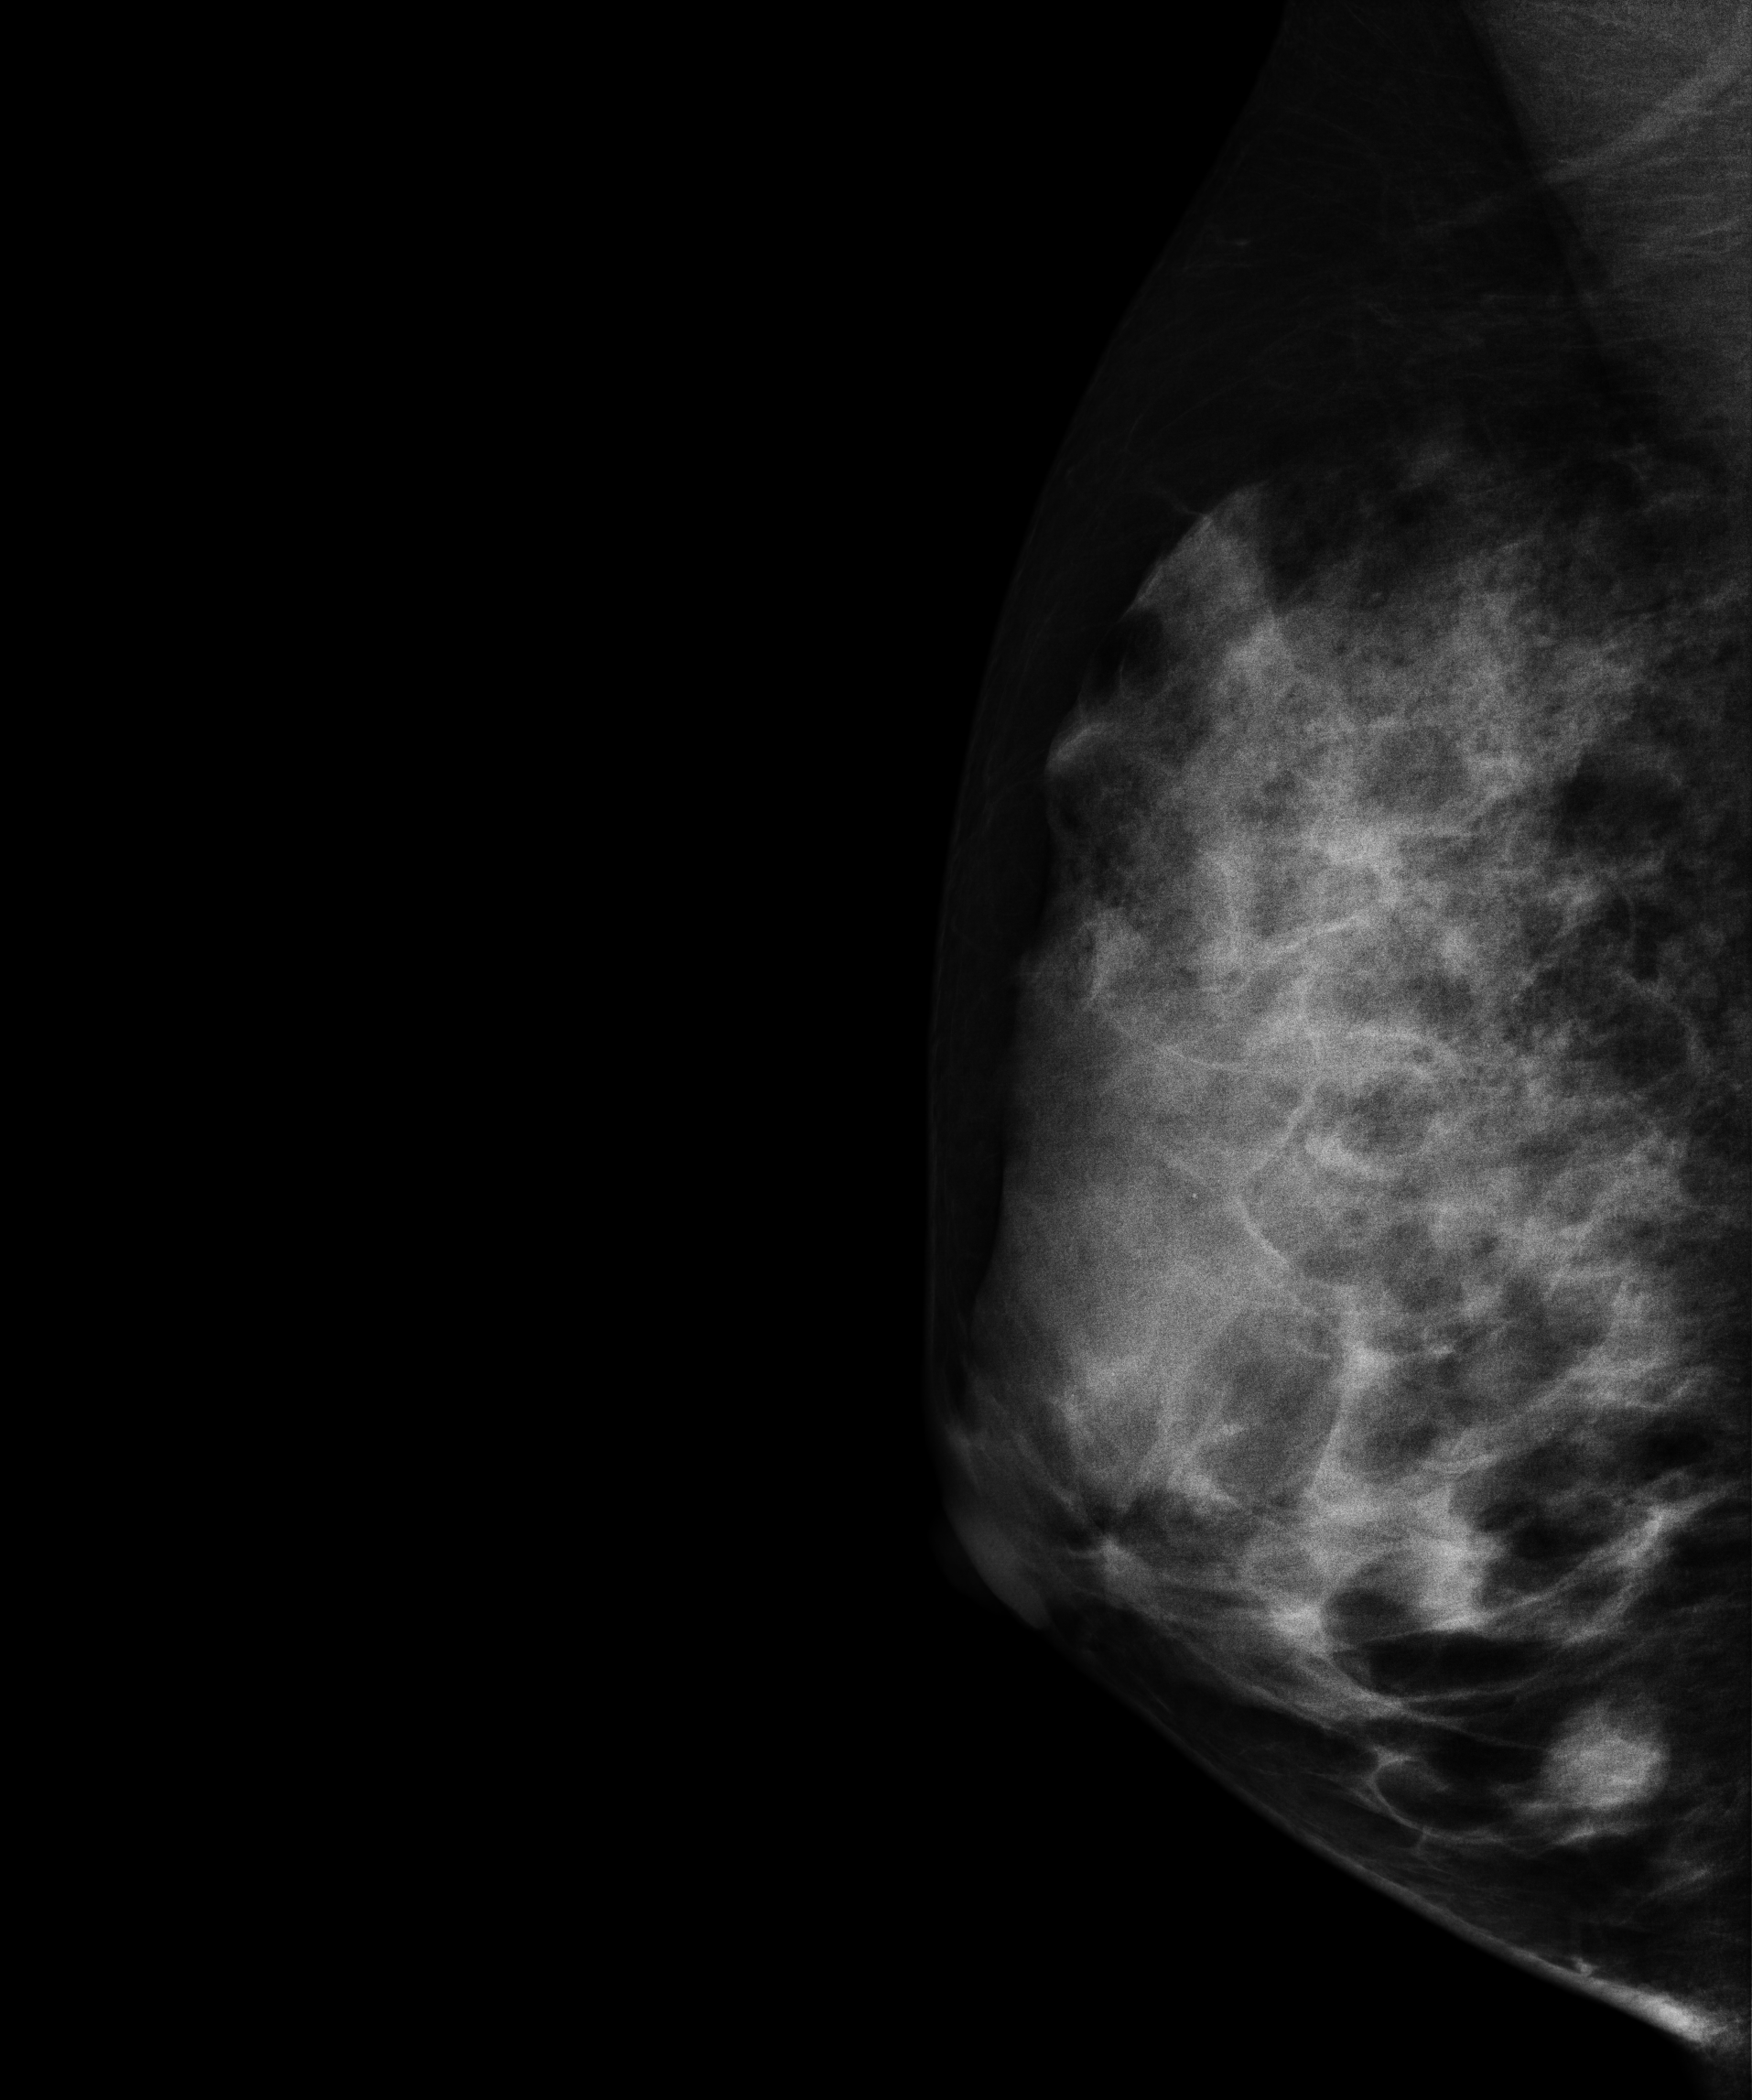
Right-breast mammogram, MLO. Patient age 32.
This breast has a mass, biopsy-proven benign.